Mammogram — left CC. Patient age 40.
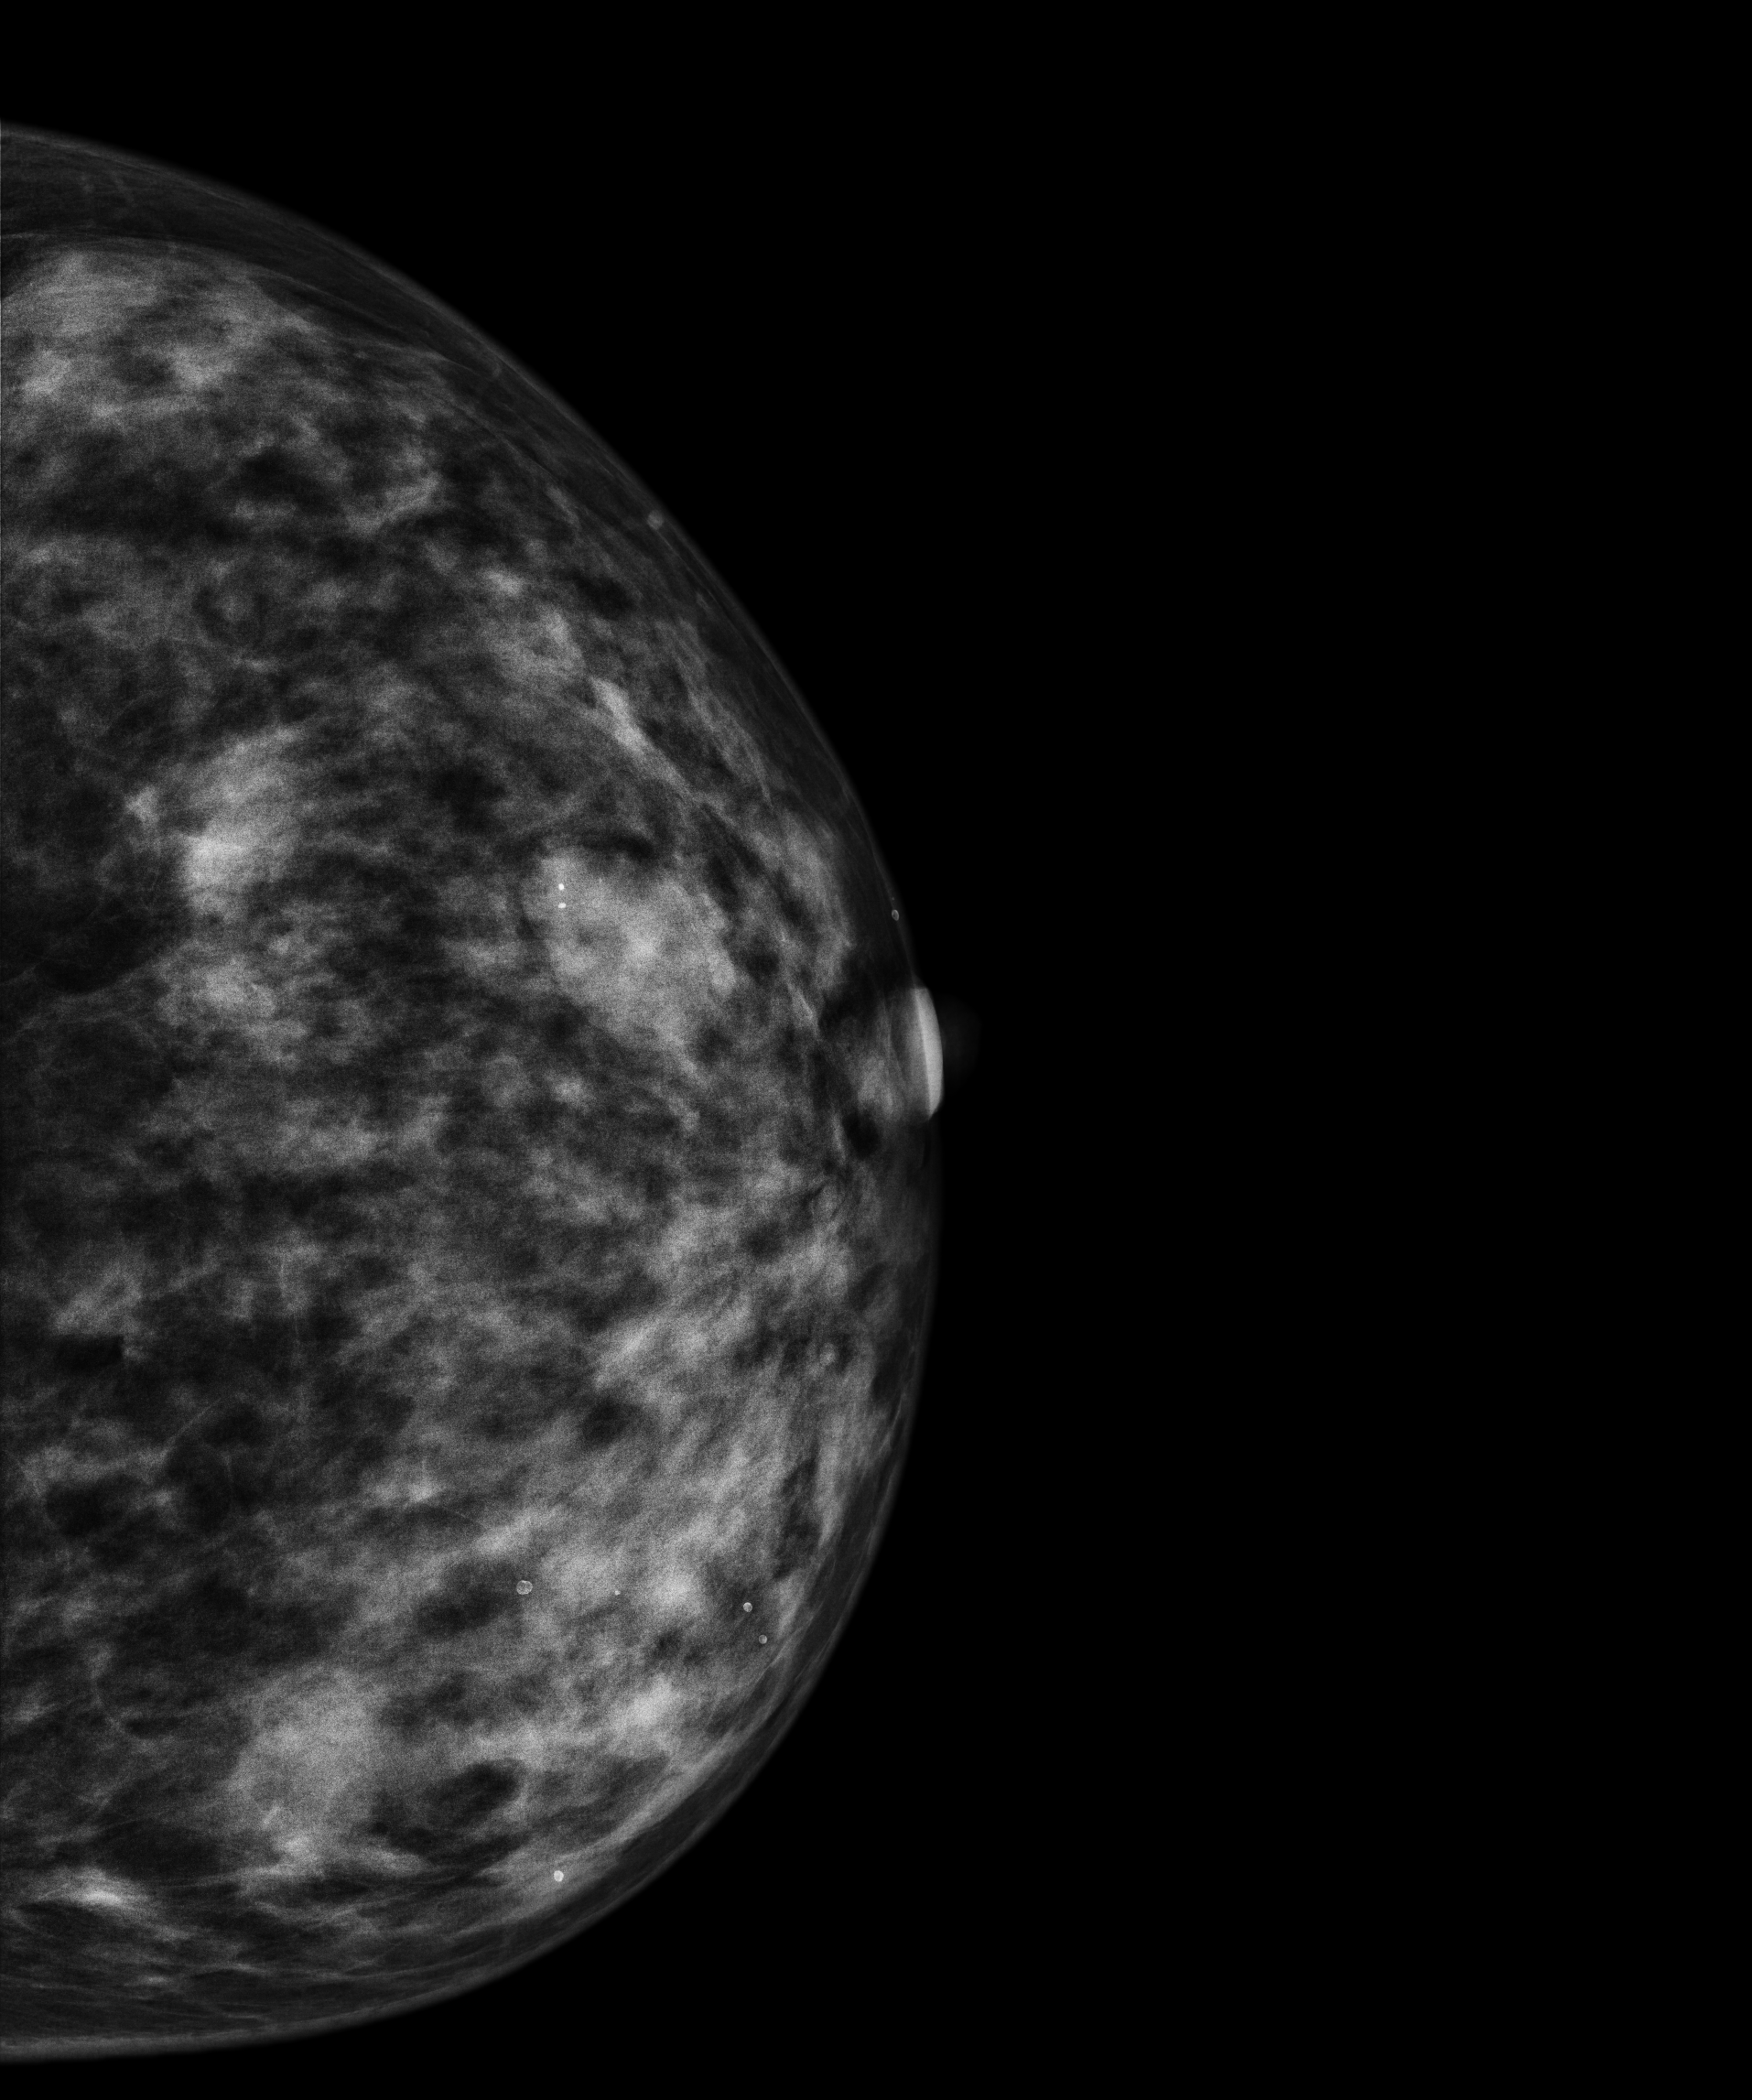
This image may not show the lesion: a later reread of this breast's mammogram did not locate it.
This breast has a mass and calcifications, histologically confirmed benign.